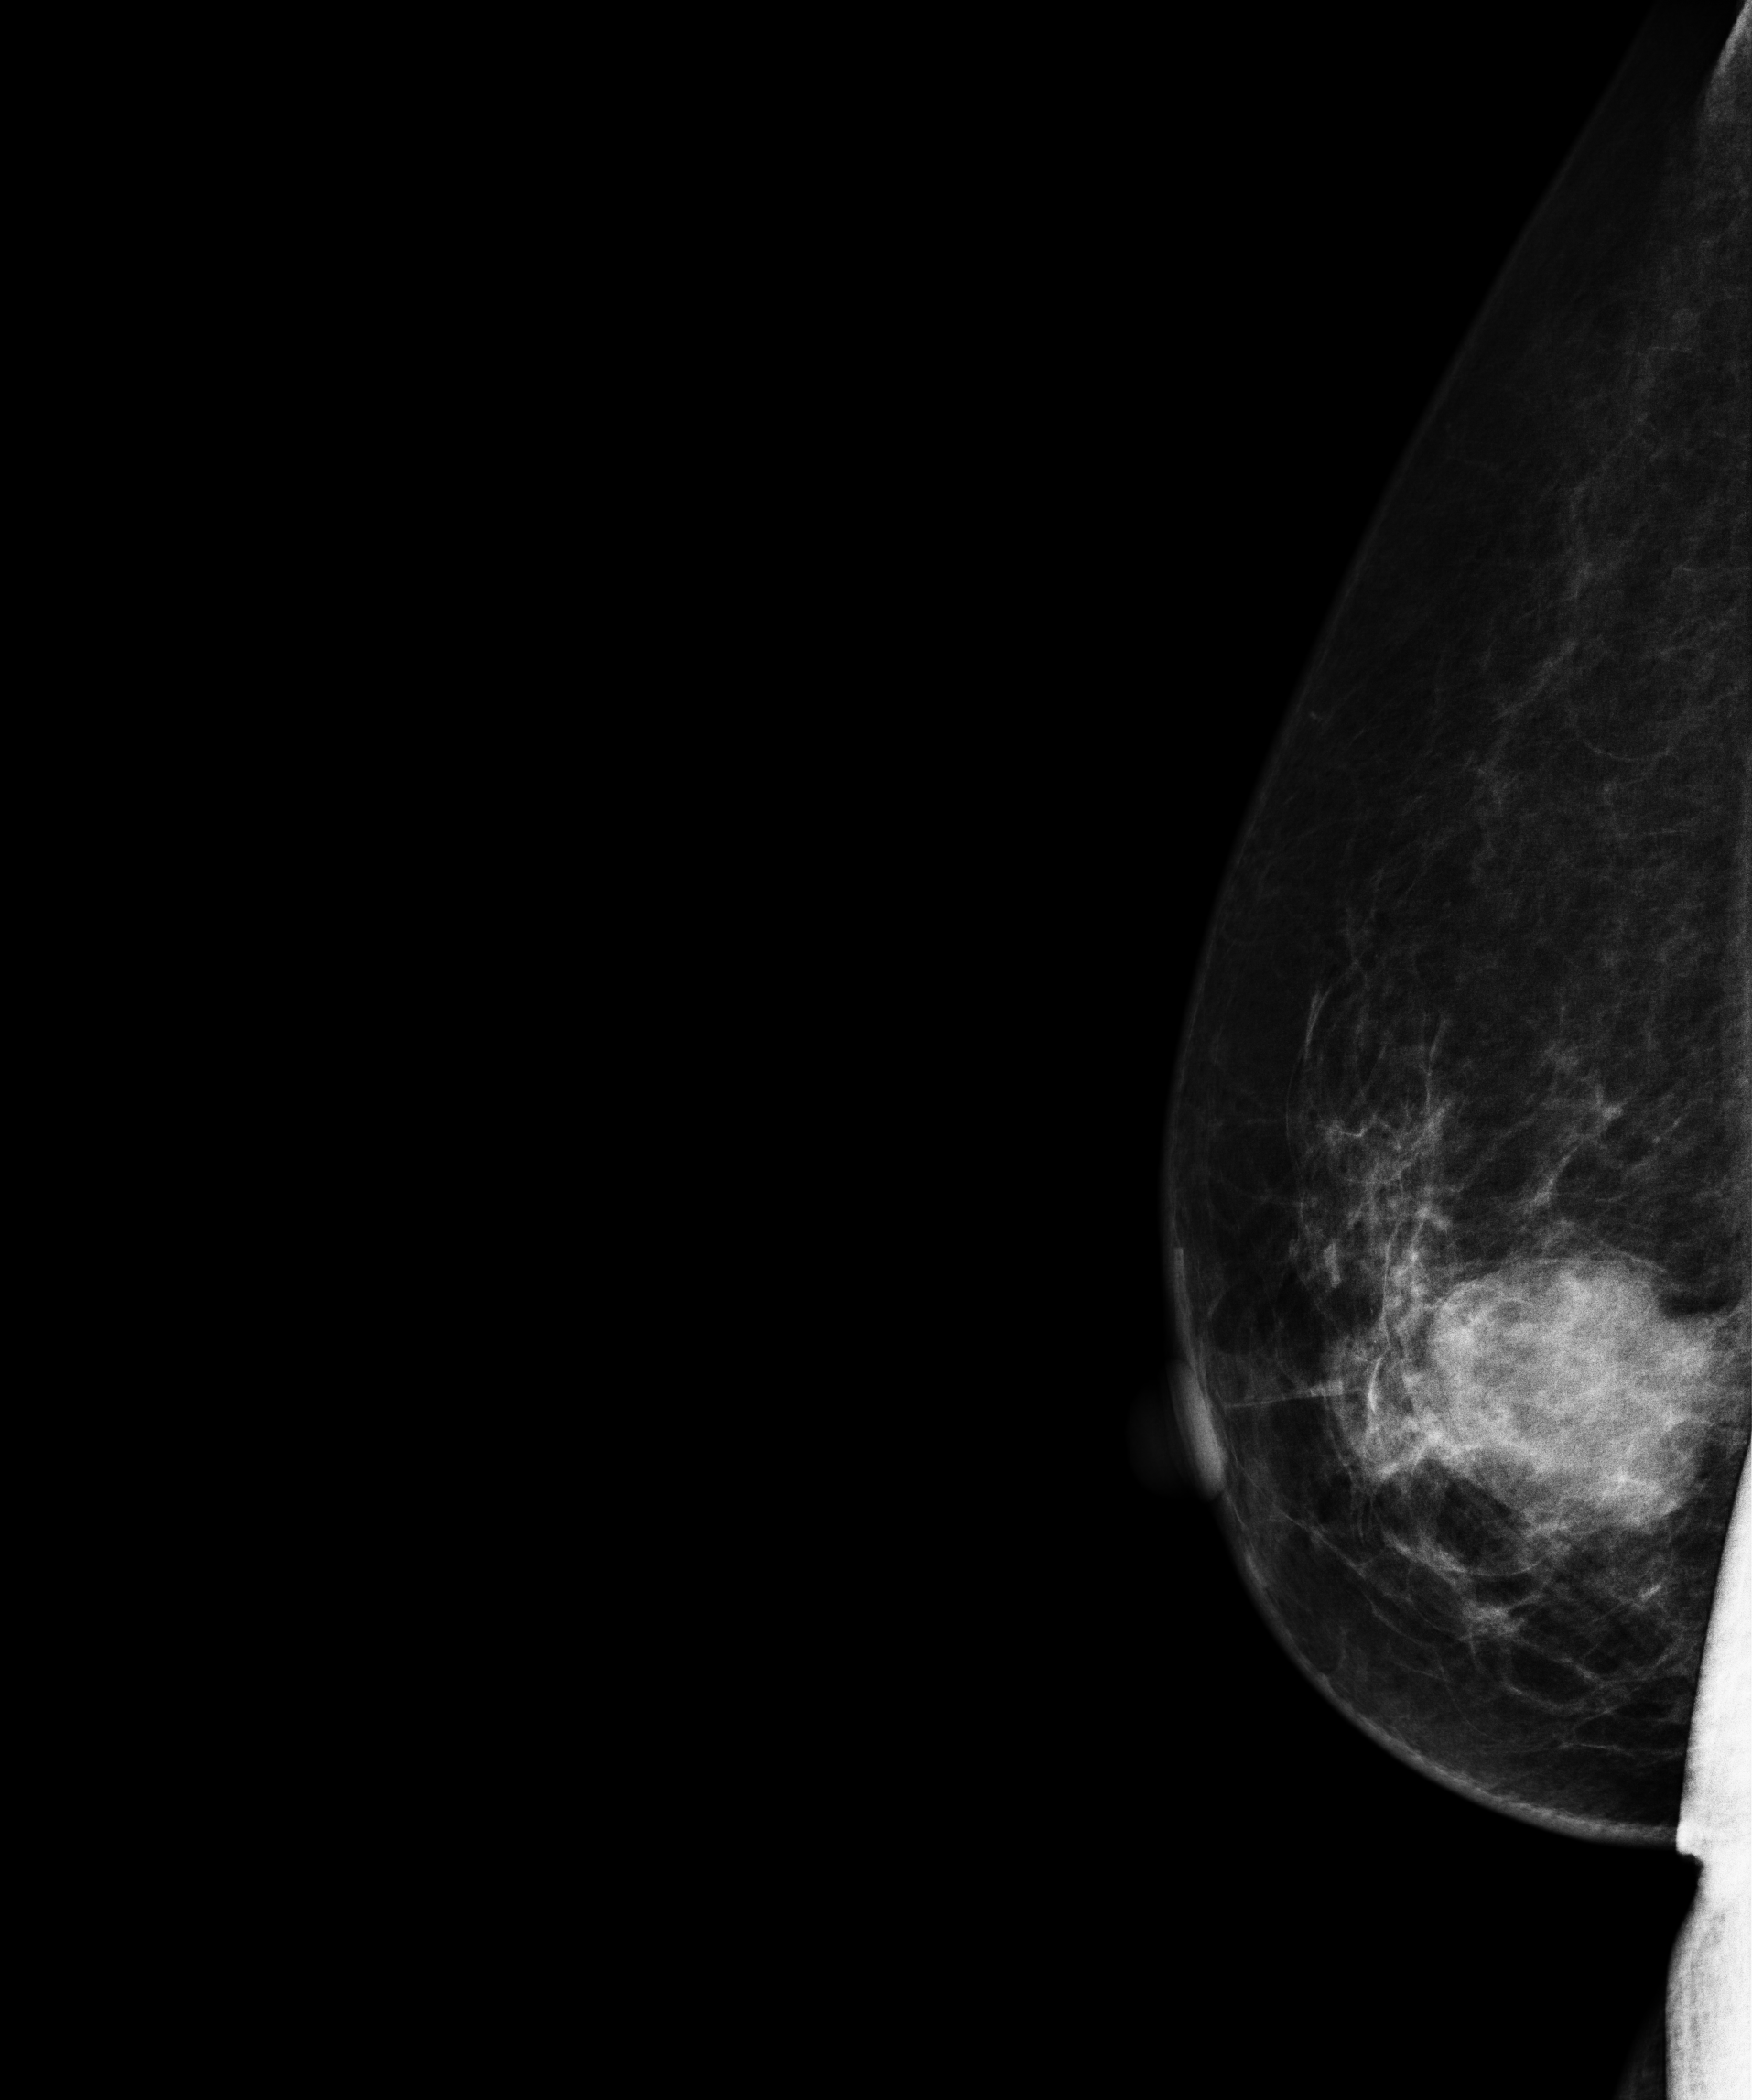
Mammogram — right MLO. 64 y/o patient.
This breast has a mass, pathology-confirmed malignant. Molecular subtype: triple-negative.